Mammogram, right breast, cranio-caudal view. 69 y/o patient.
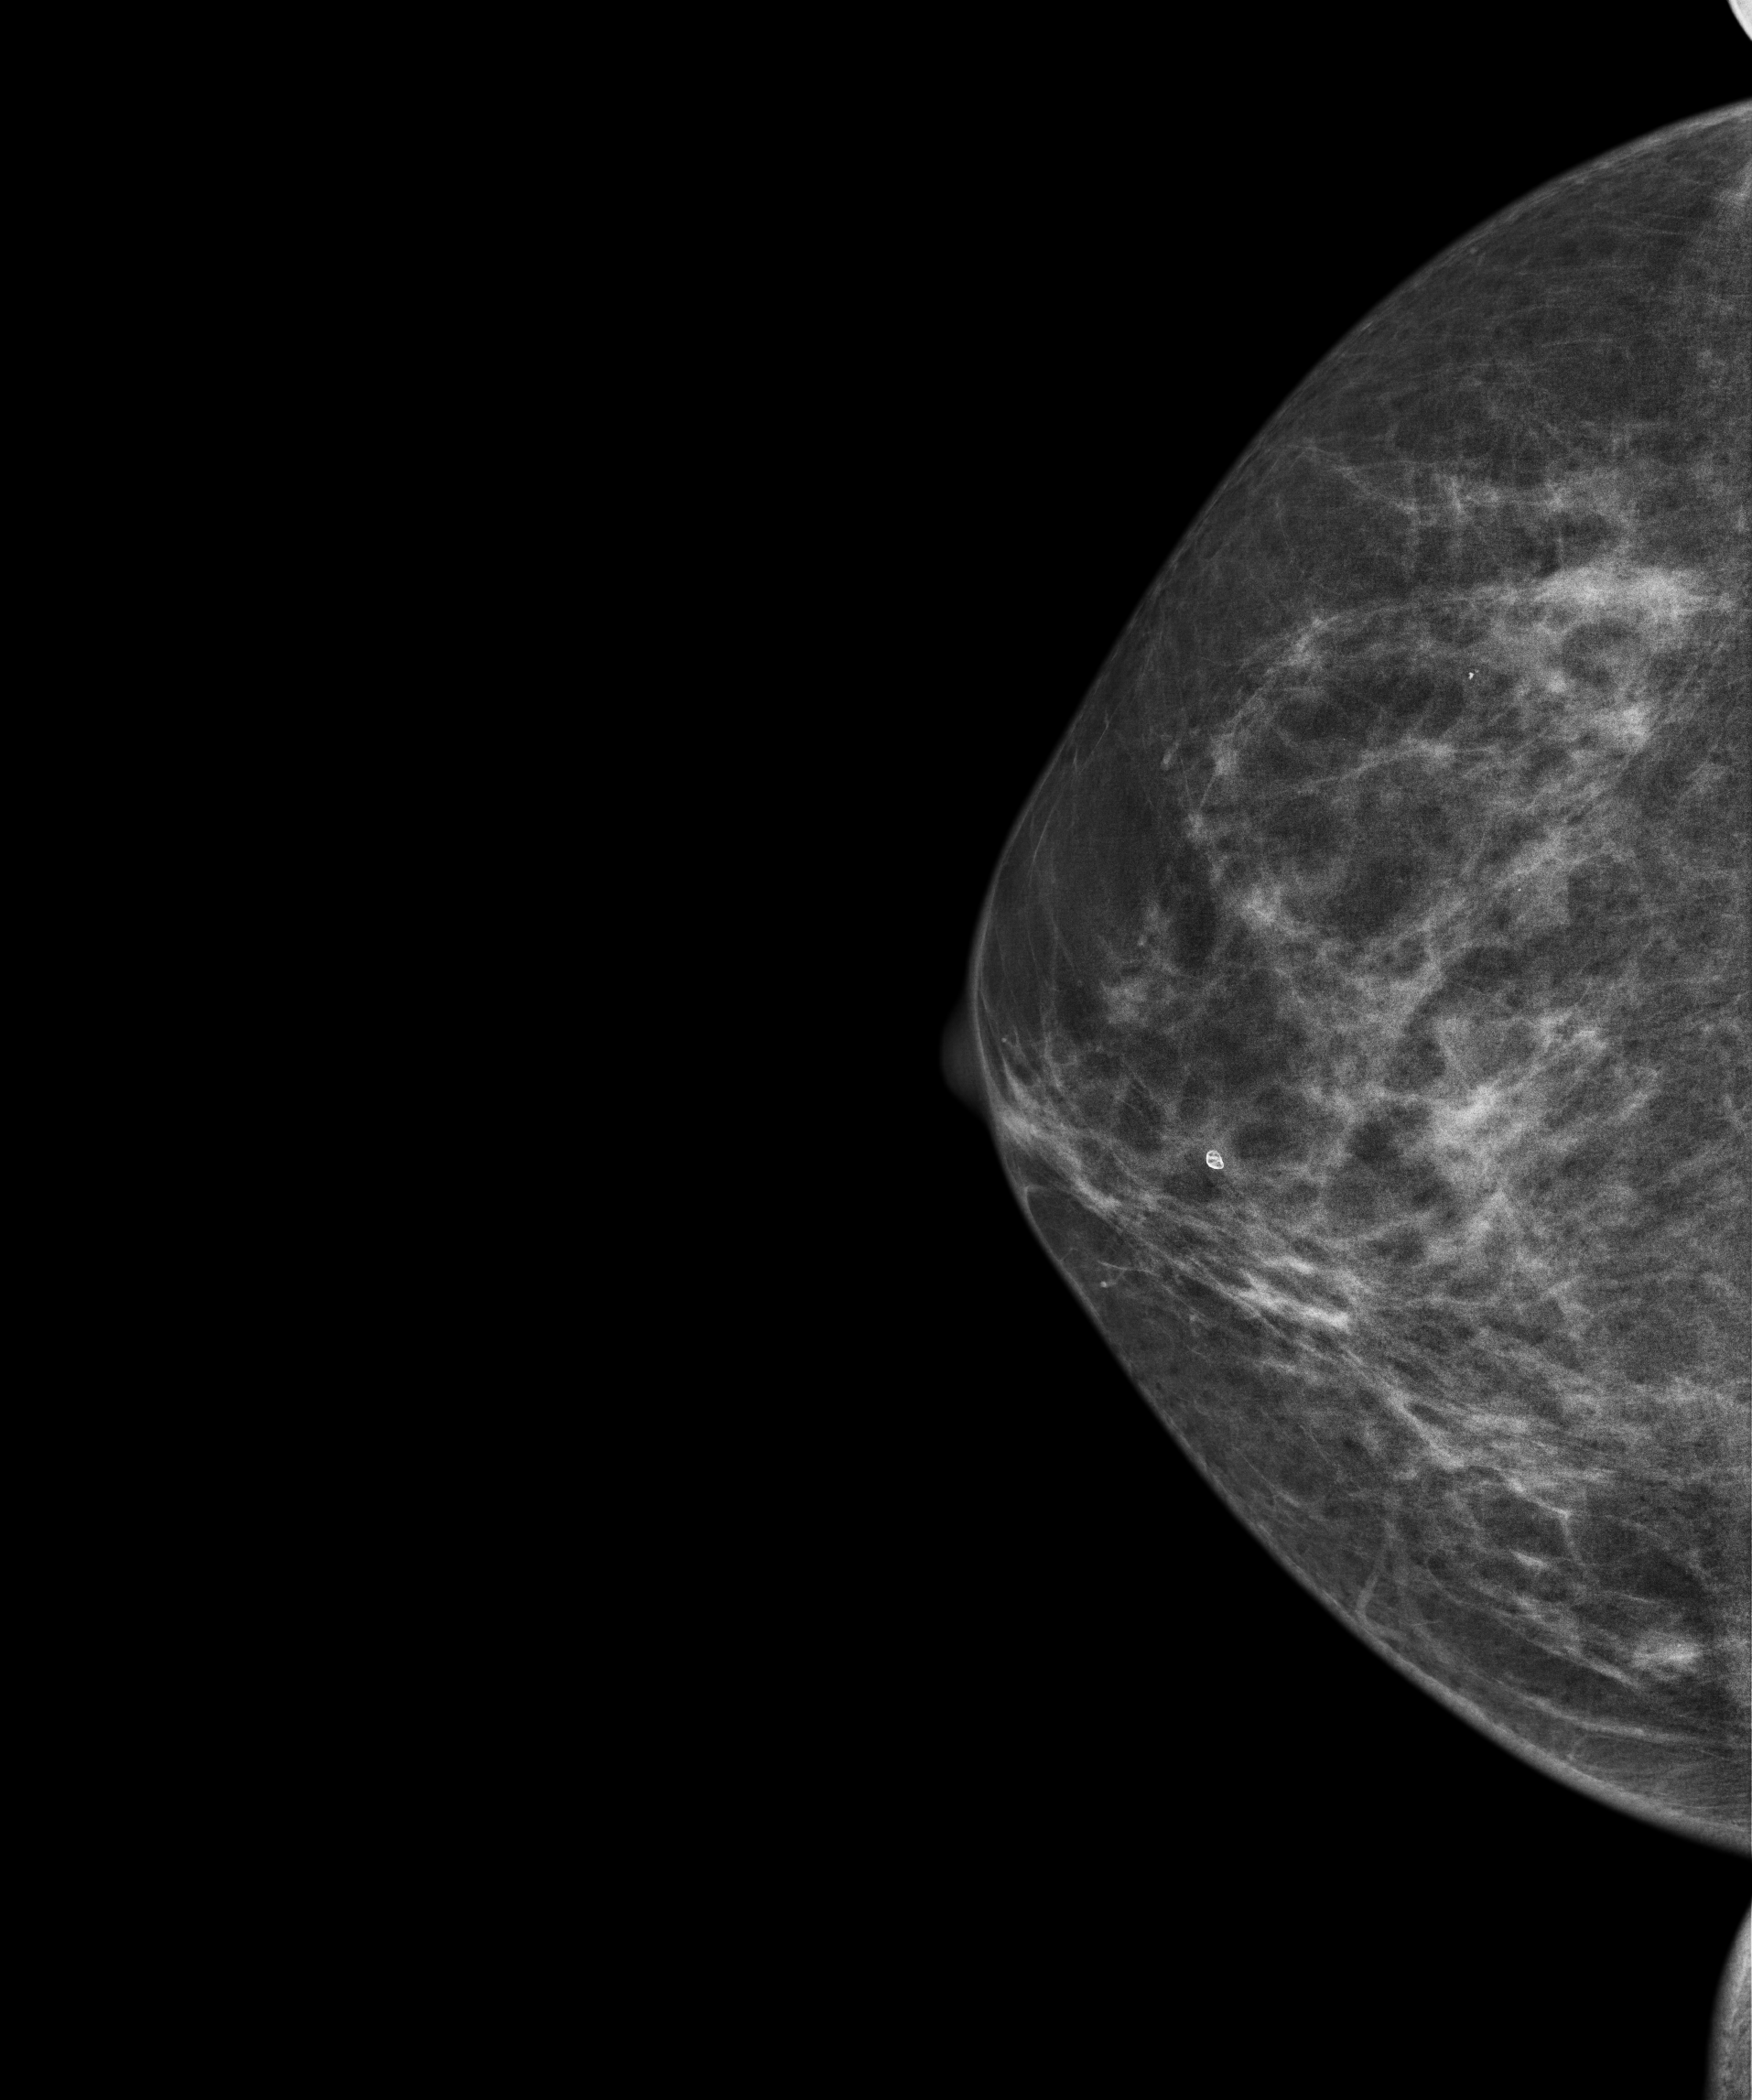
This breast has a mass, biopsy-confirmed malignant.